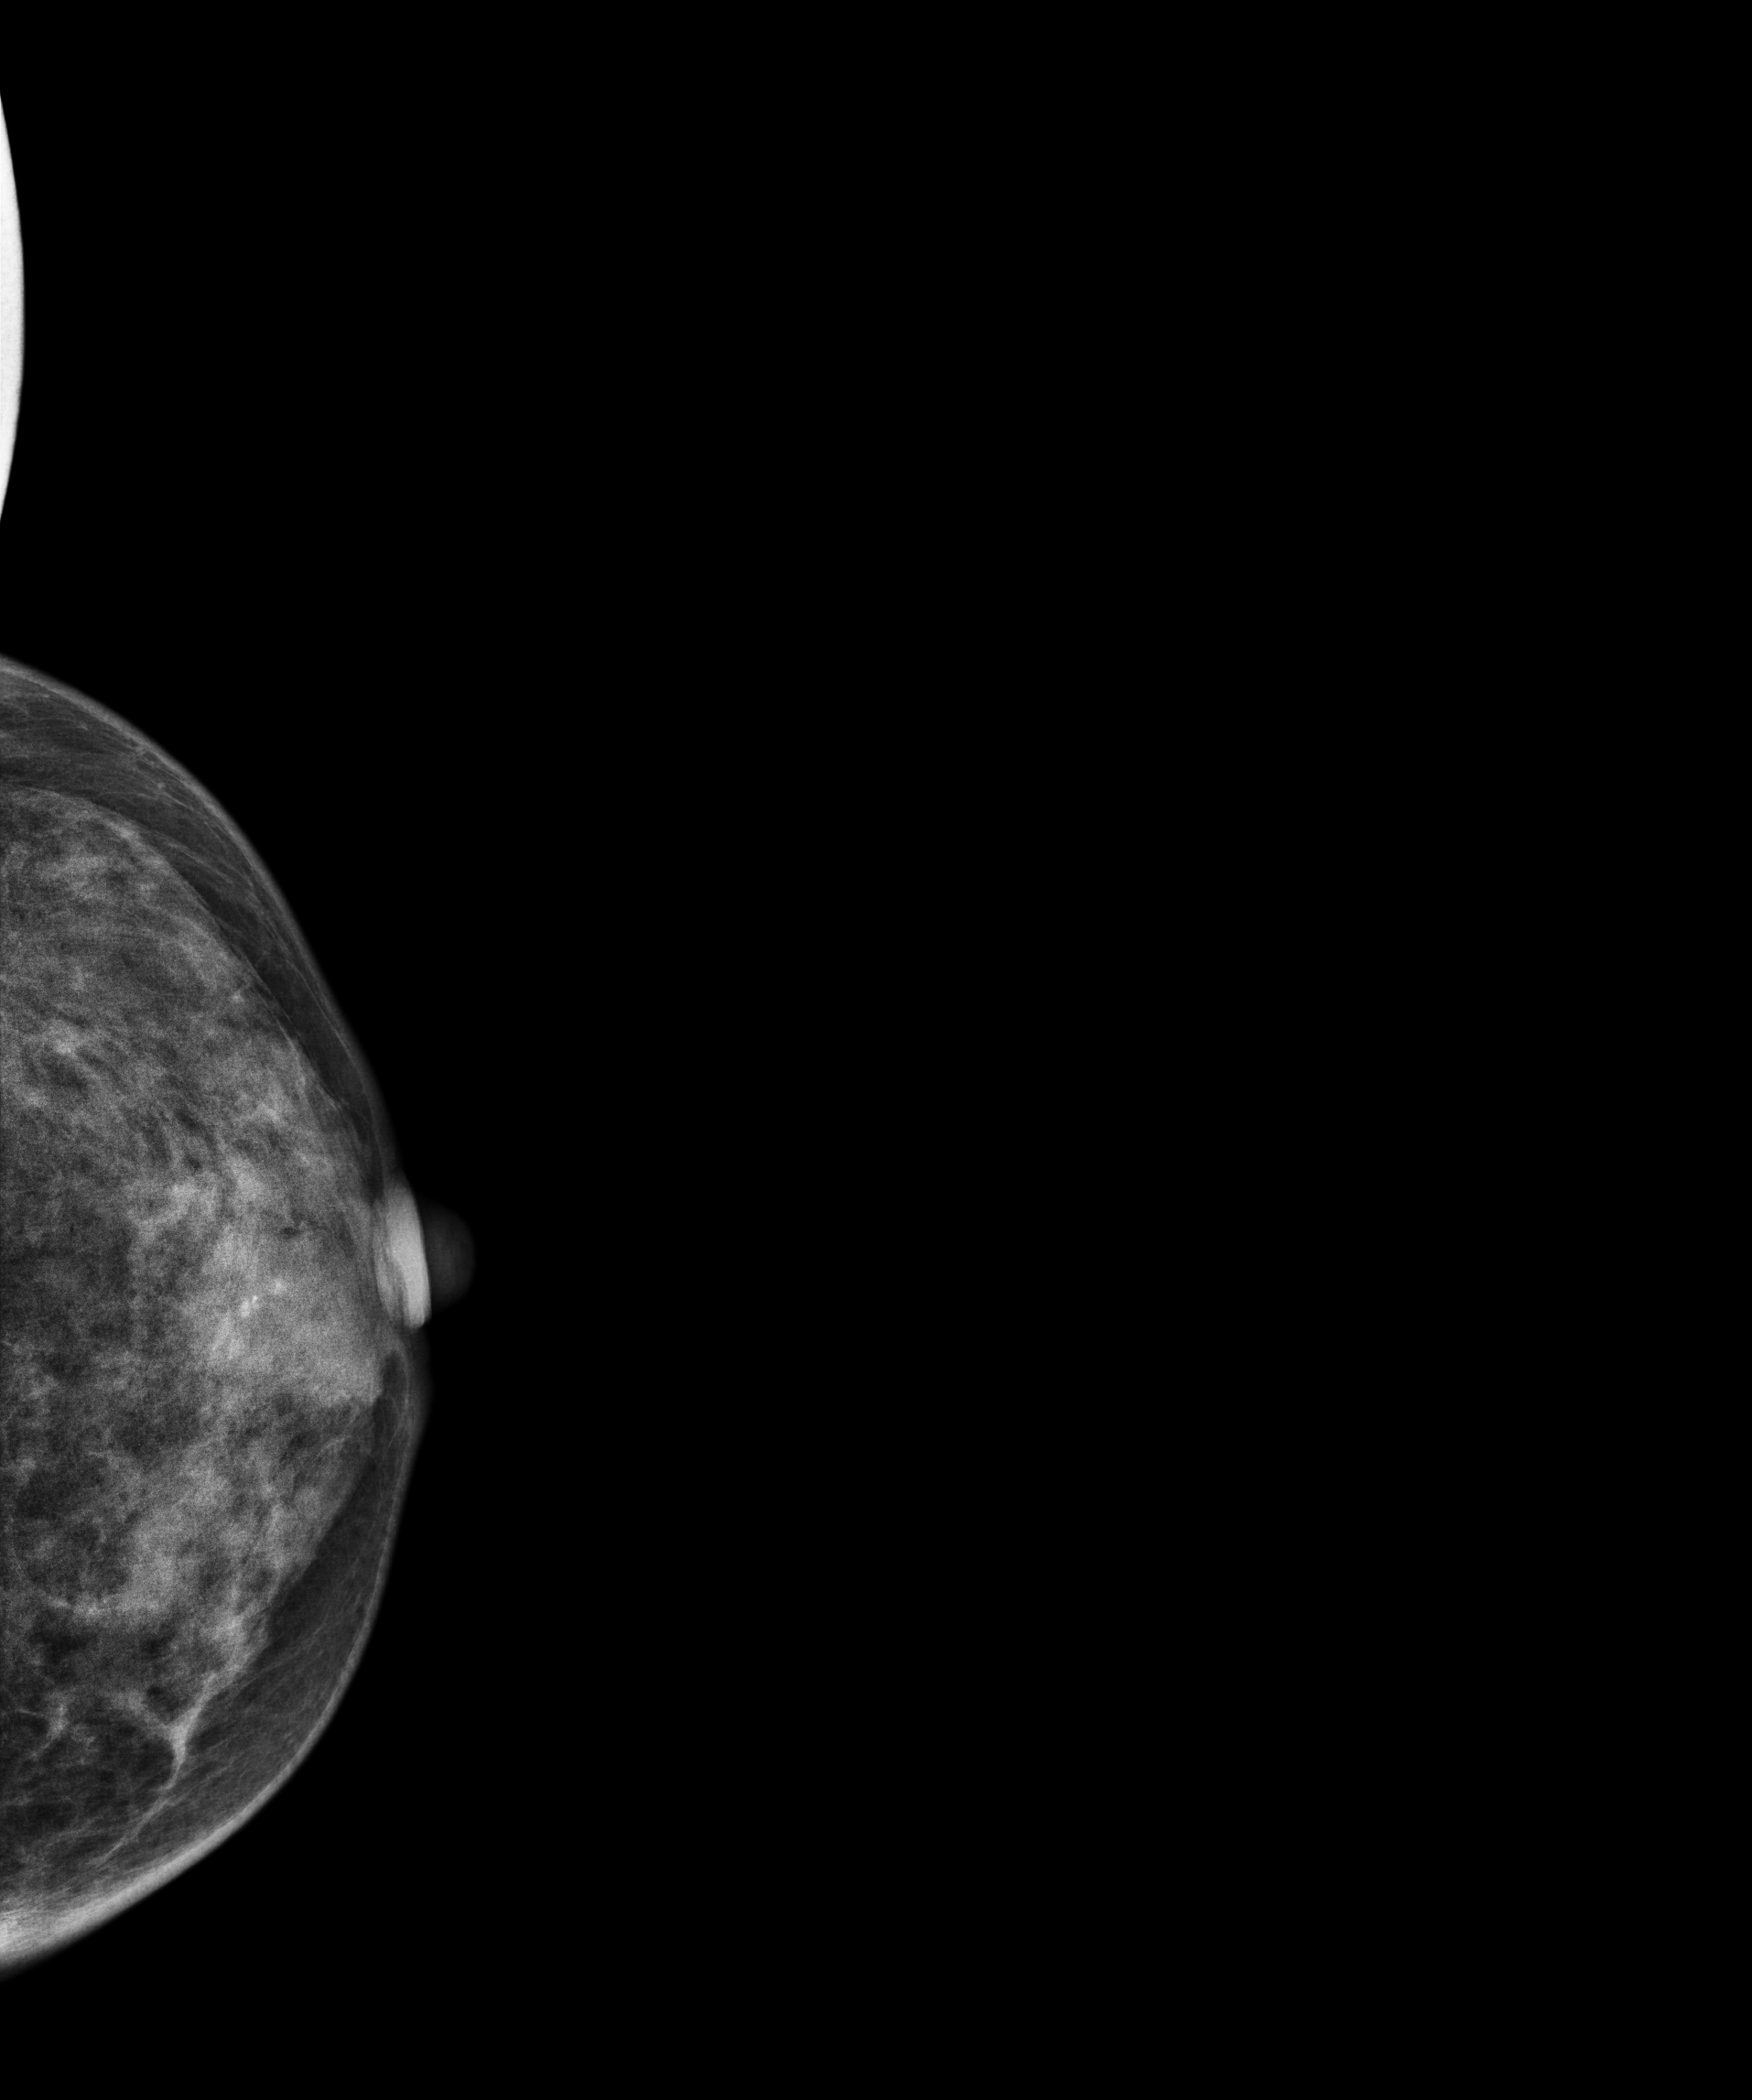
Mammogram — left cranio-caudal. 49 y/o patient.
This breast has a mass, biopsy-confirmed malignant. Molecular subtype: luminal B.